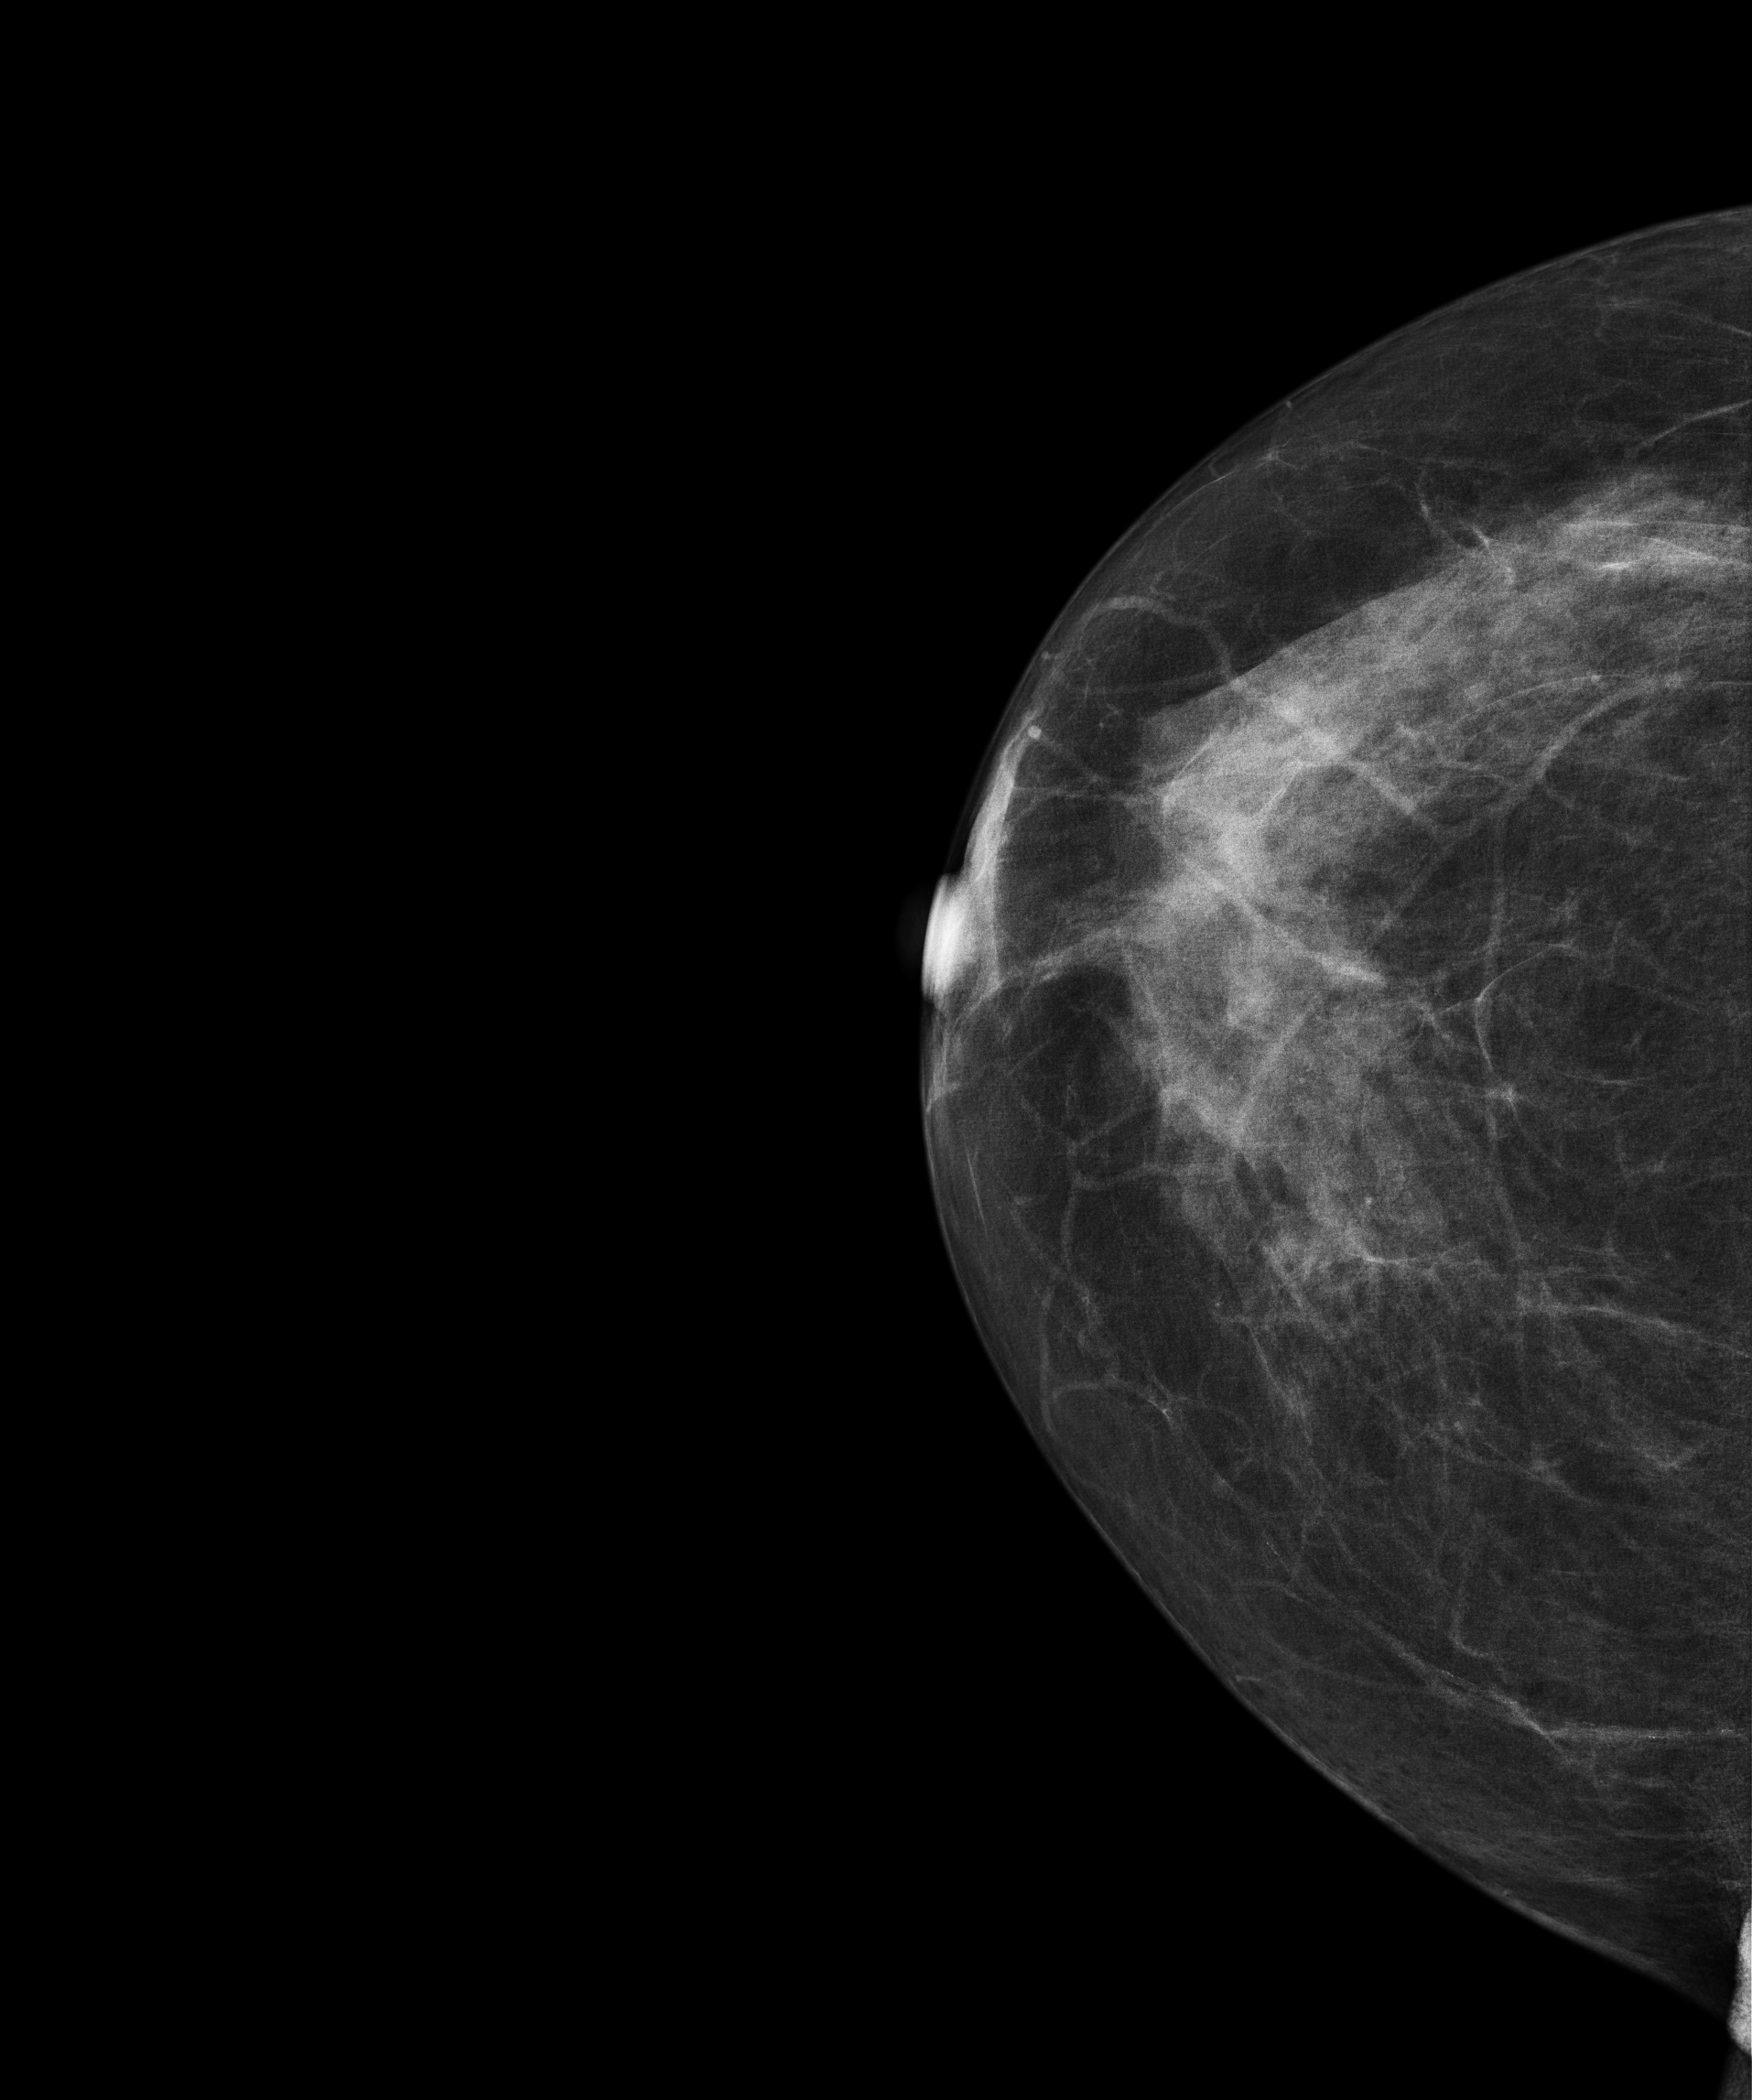
Digital mammography. Right breast, cranio-caudal projection. 59 y/o patient.
Contralateral breast — no documented abnormality on this side.